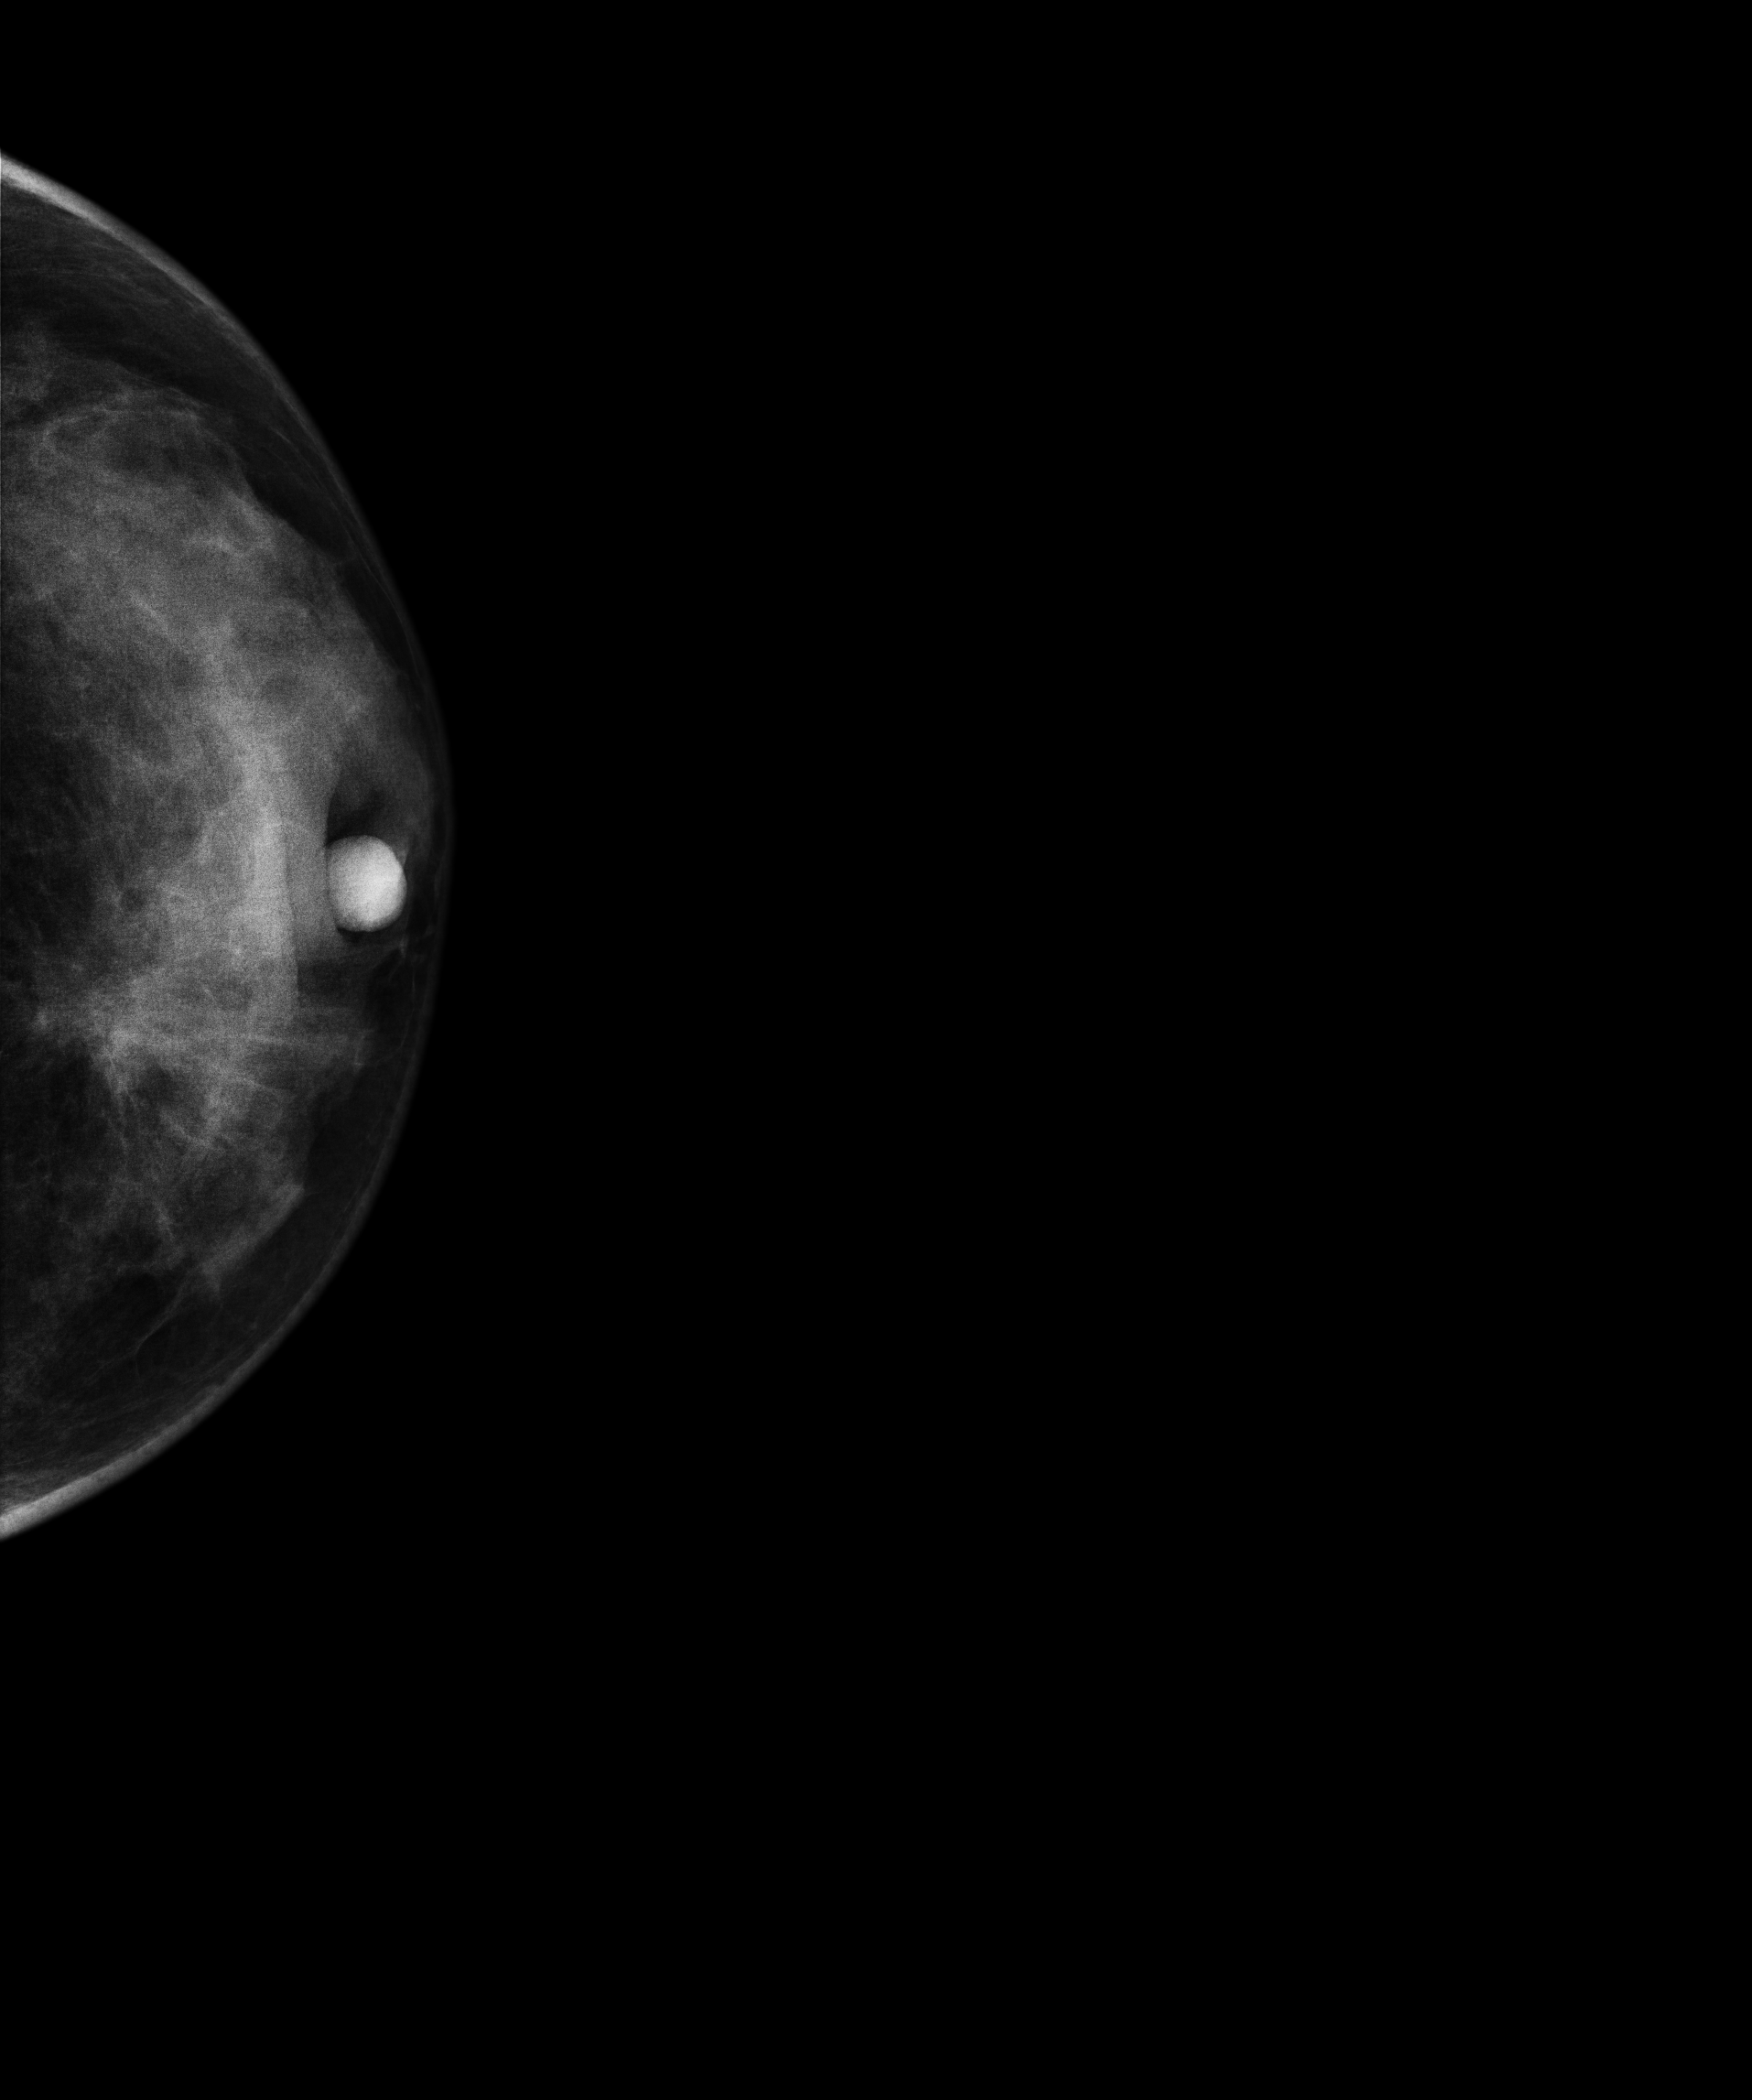
Digital mammography. Left breast, cranio-caudal projection. Patient age 42.
This breast has a mass, pathology-confirmed malignant. Molecular subtype: luminal A.